MLO mammogram of the left breast. 51 y/o patient.
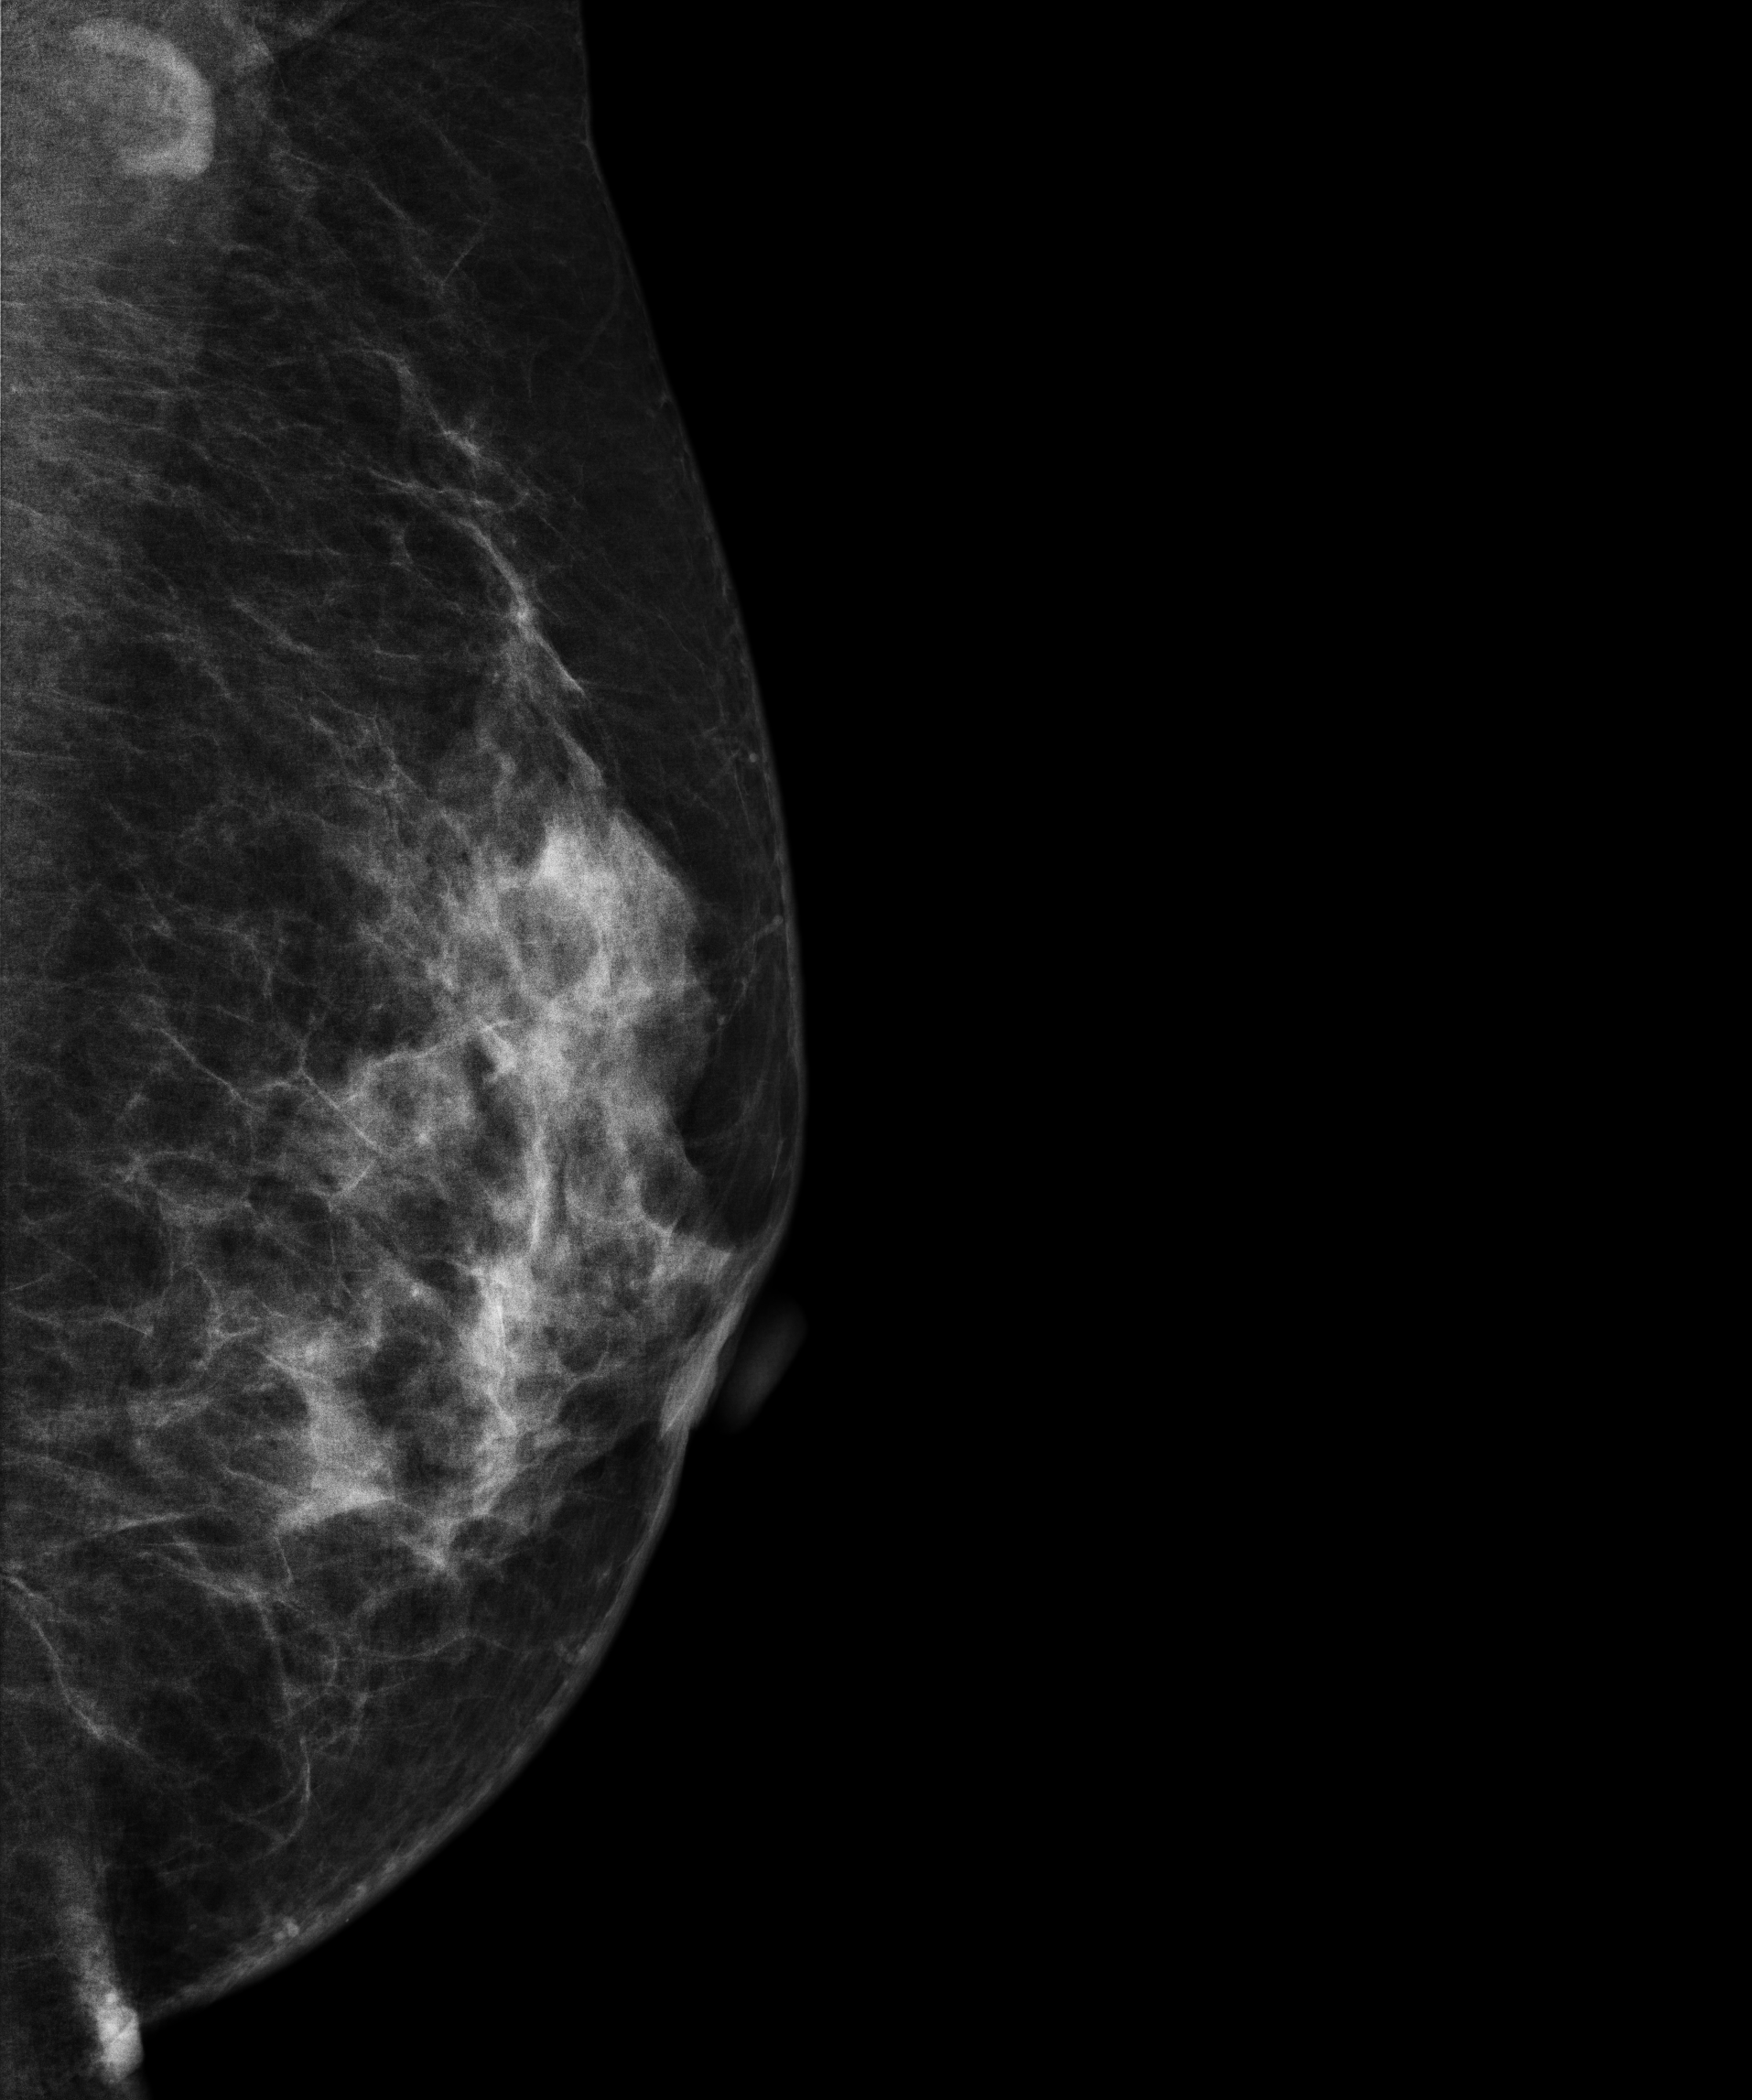
Contralateral breast — no documented abnormality on this side.